Mammogram, right breast, cranio-caudal view. 47 y/o patient.
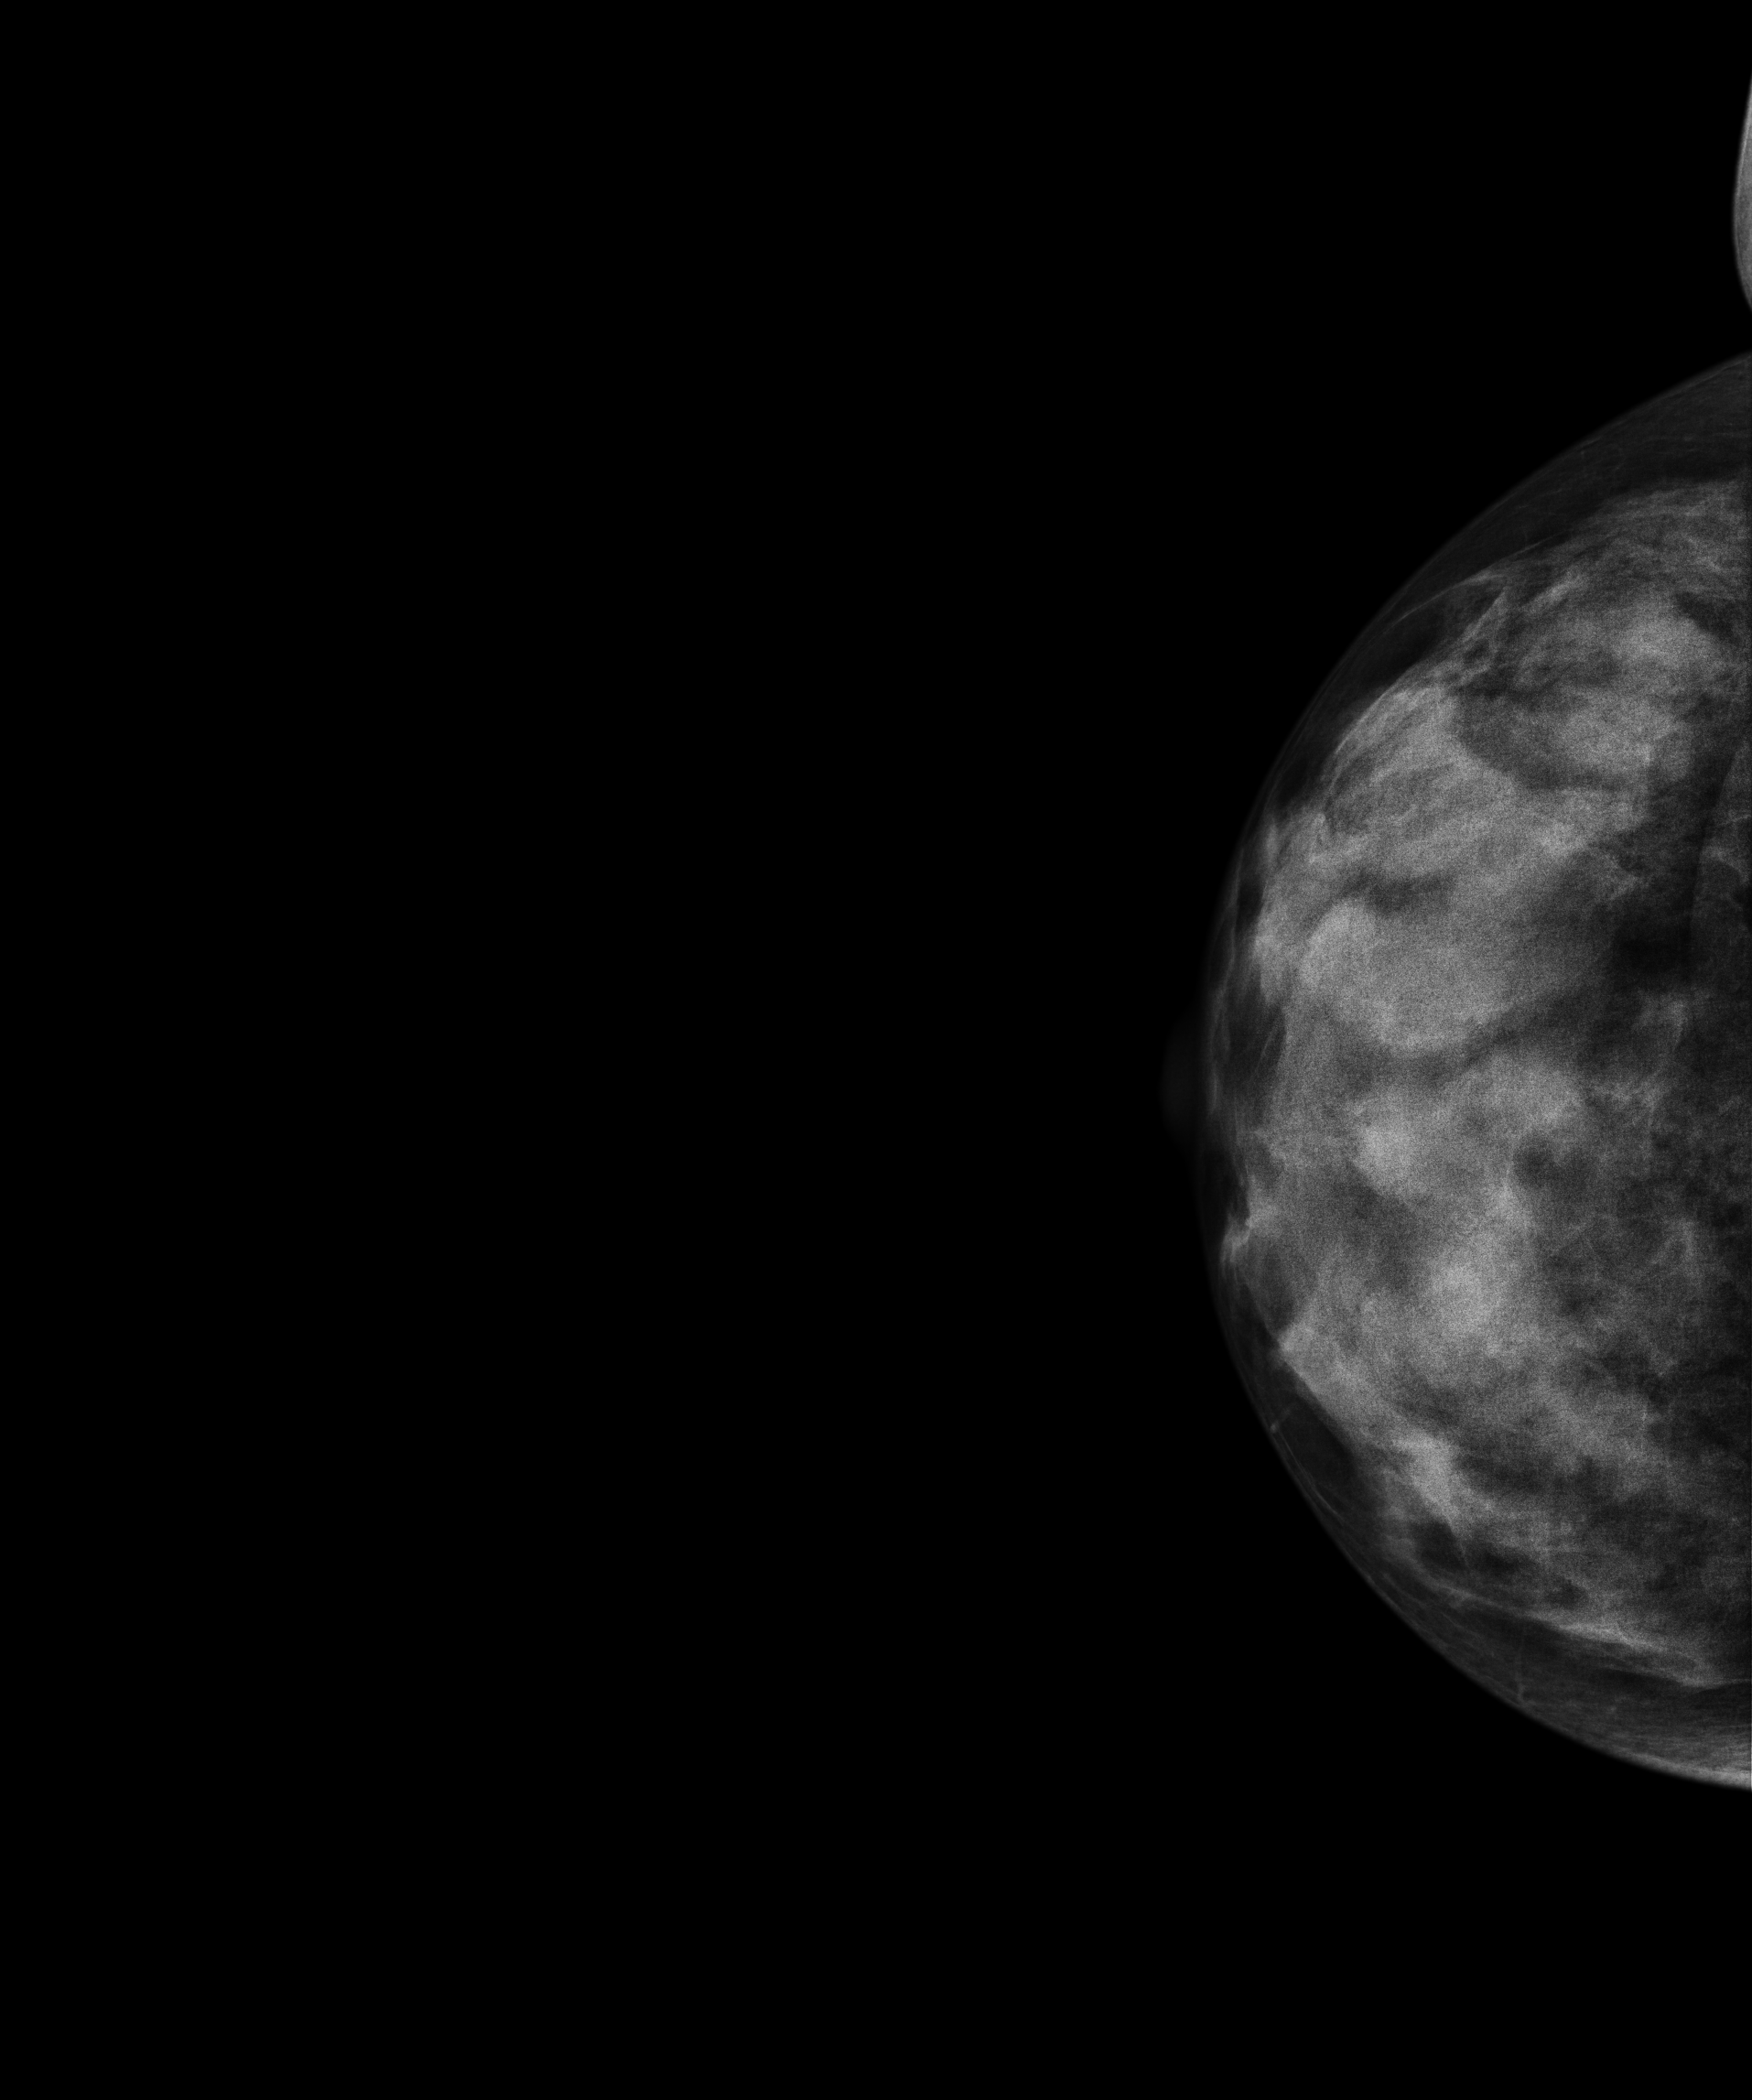
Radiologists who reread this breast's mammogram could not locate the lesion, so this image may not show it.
This breast has a mass, histologically confirmed benign.